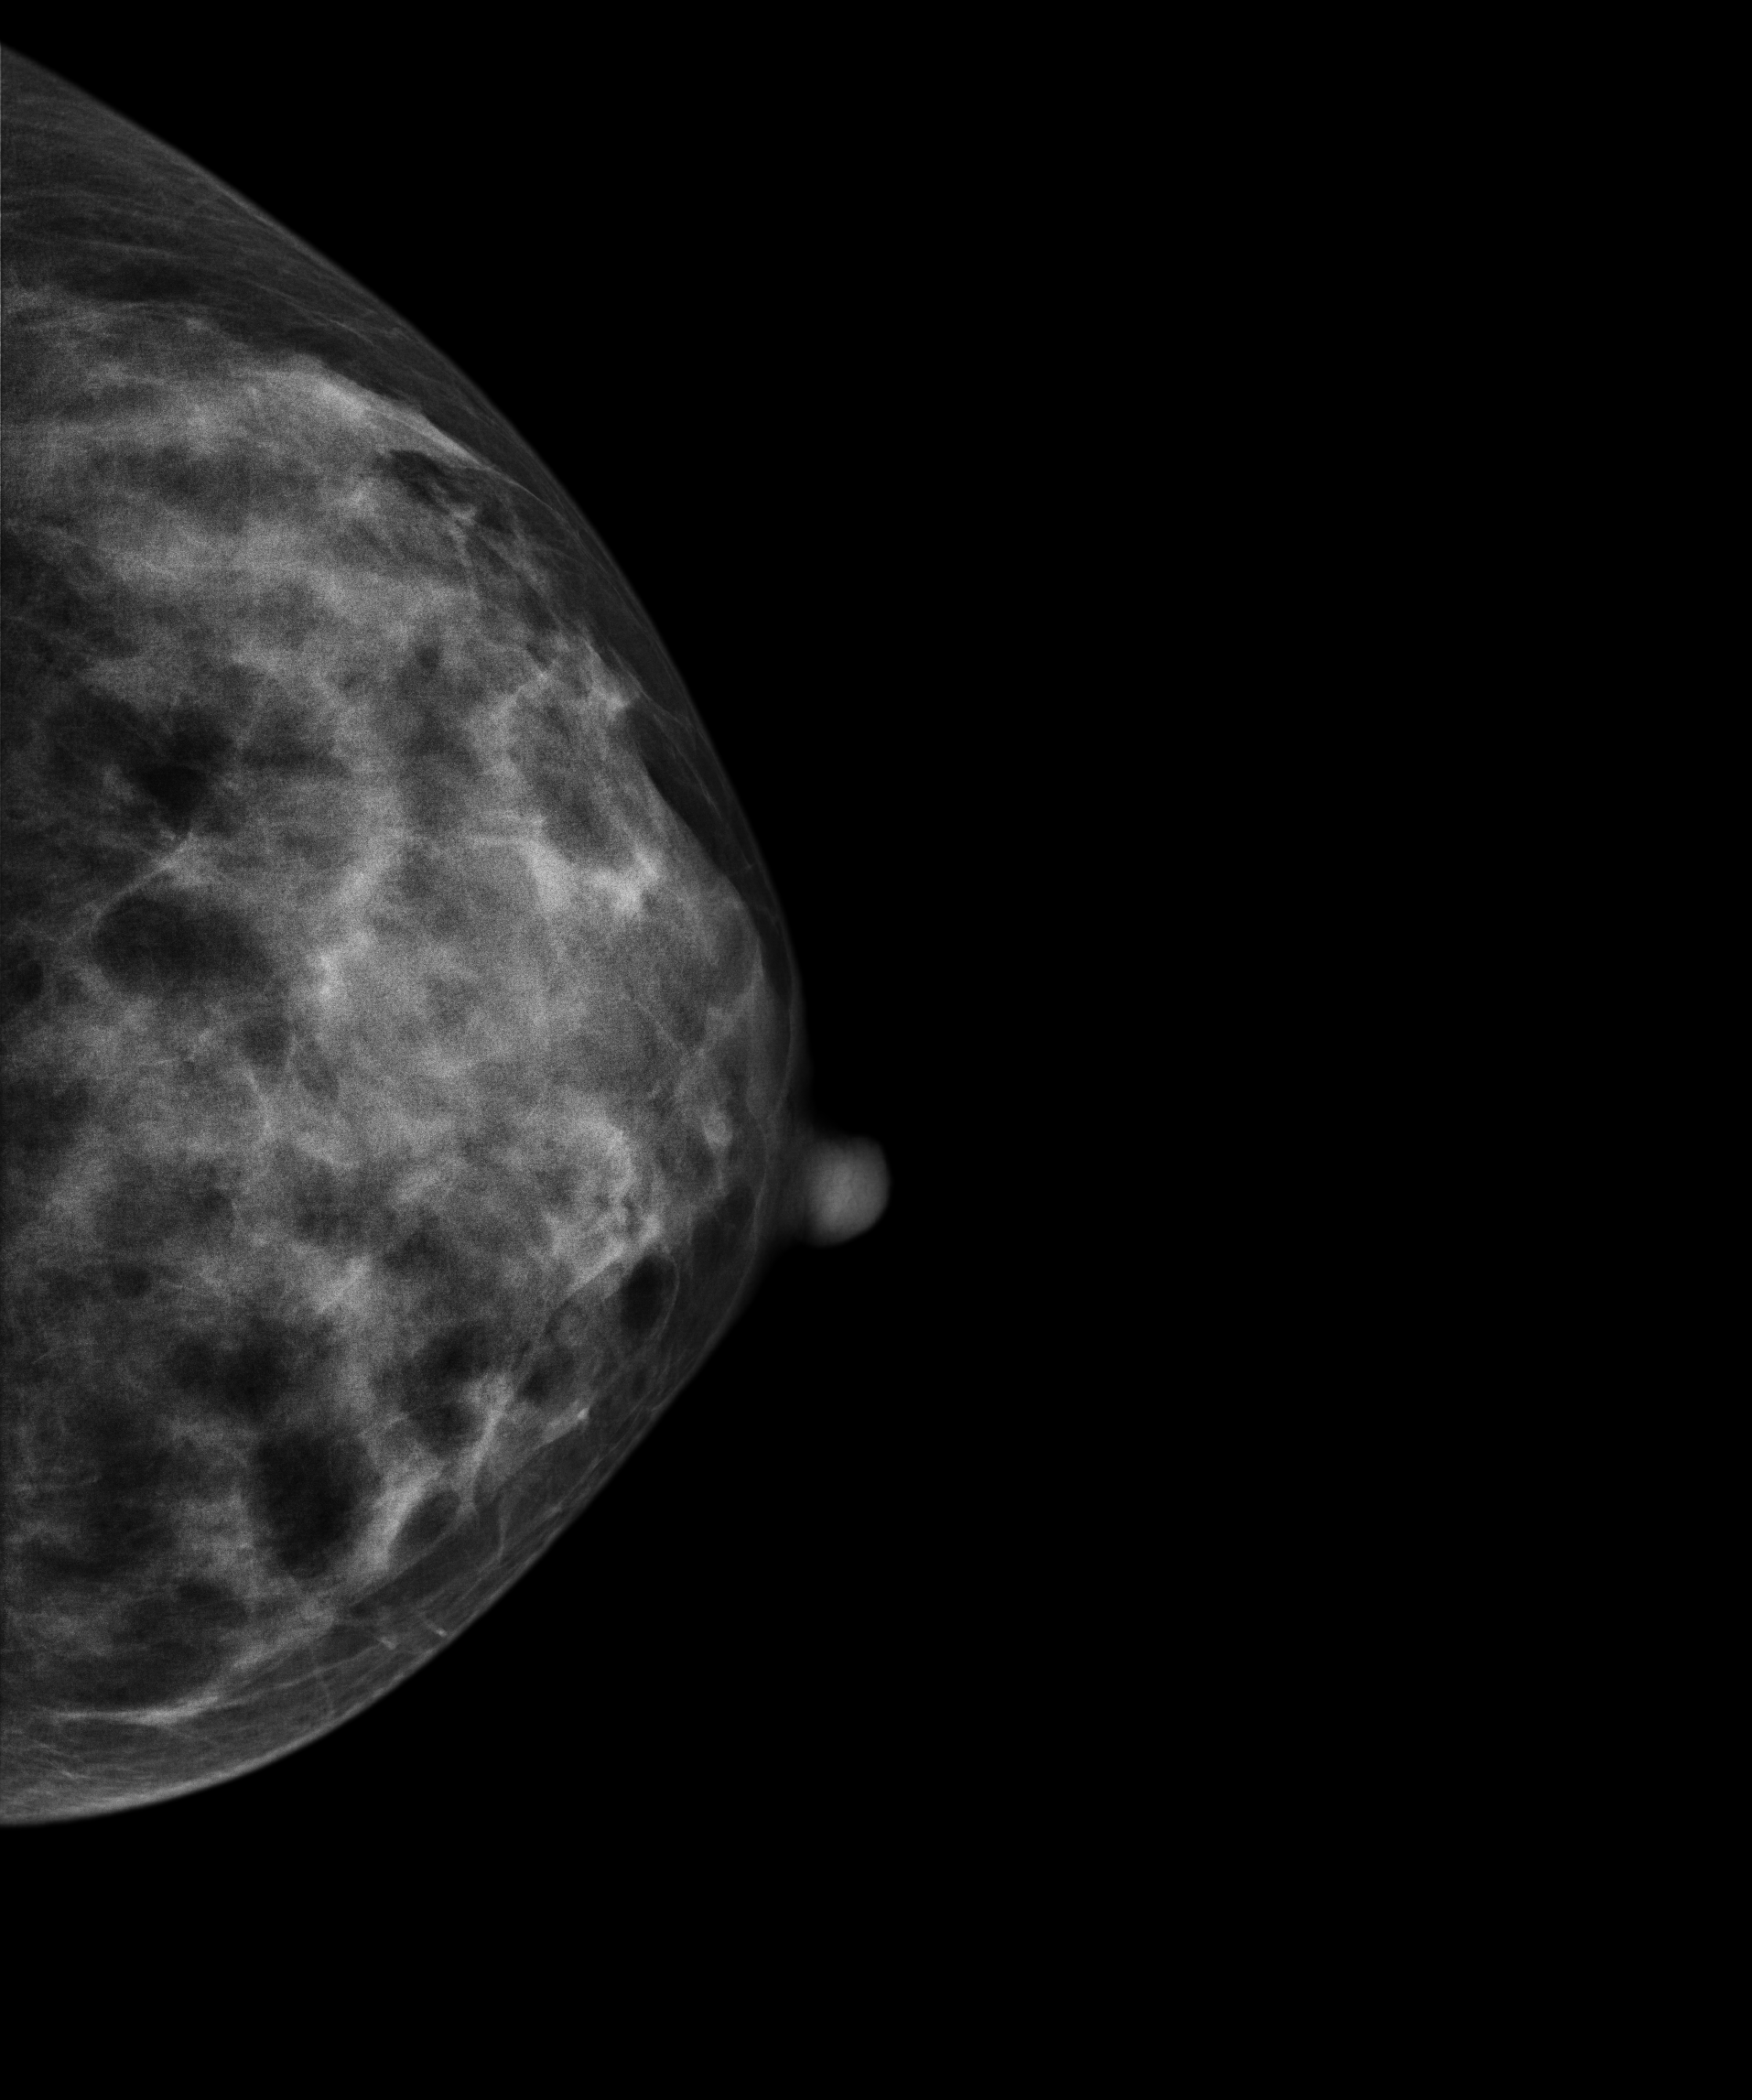
Left-breast mammogram, cranio-caudal. 34 y/o patient.
Contralateral breast — no documented abnormality on this side.